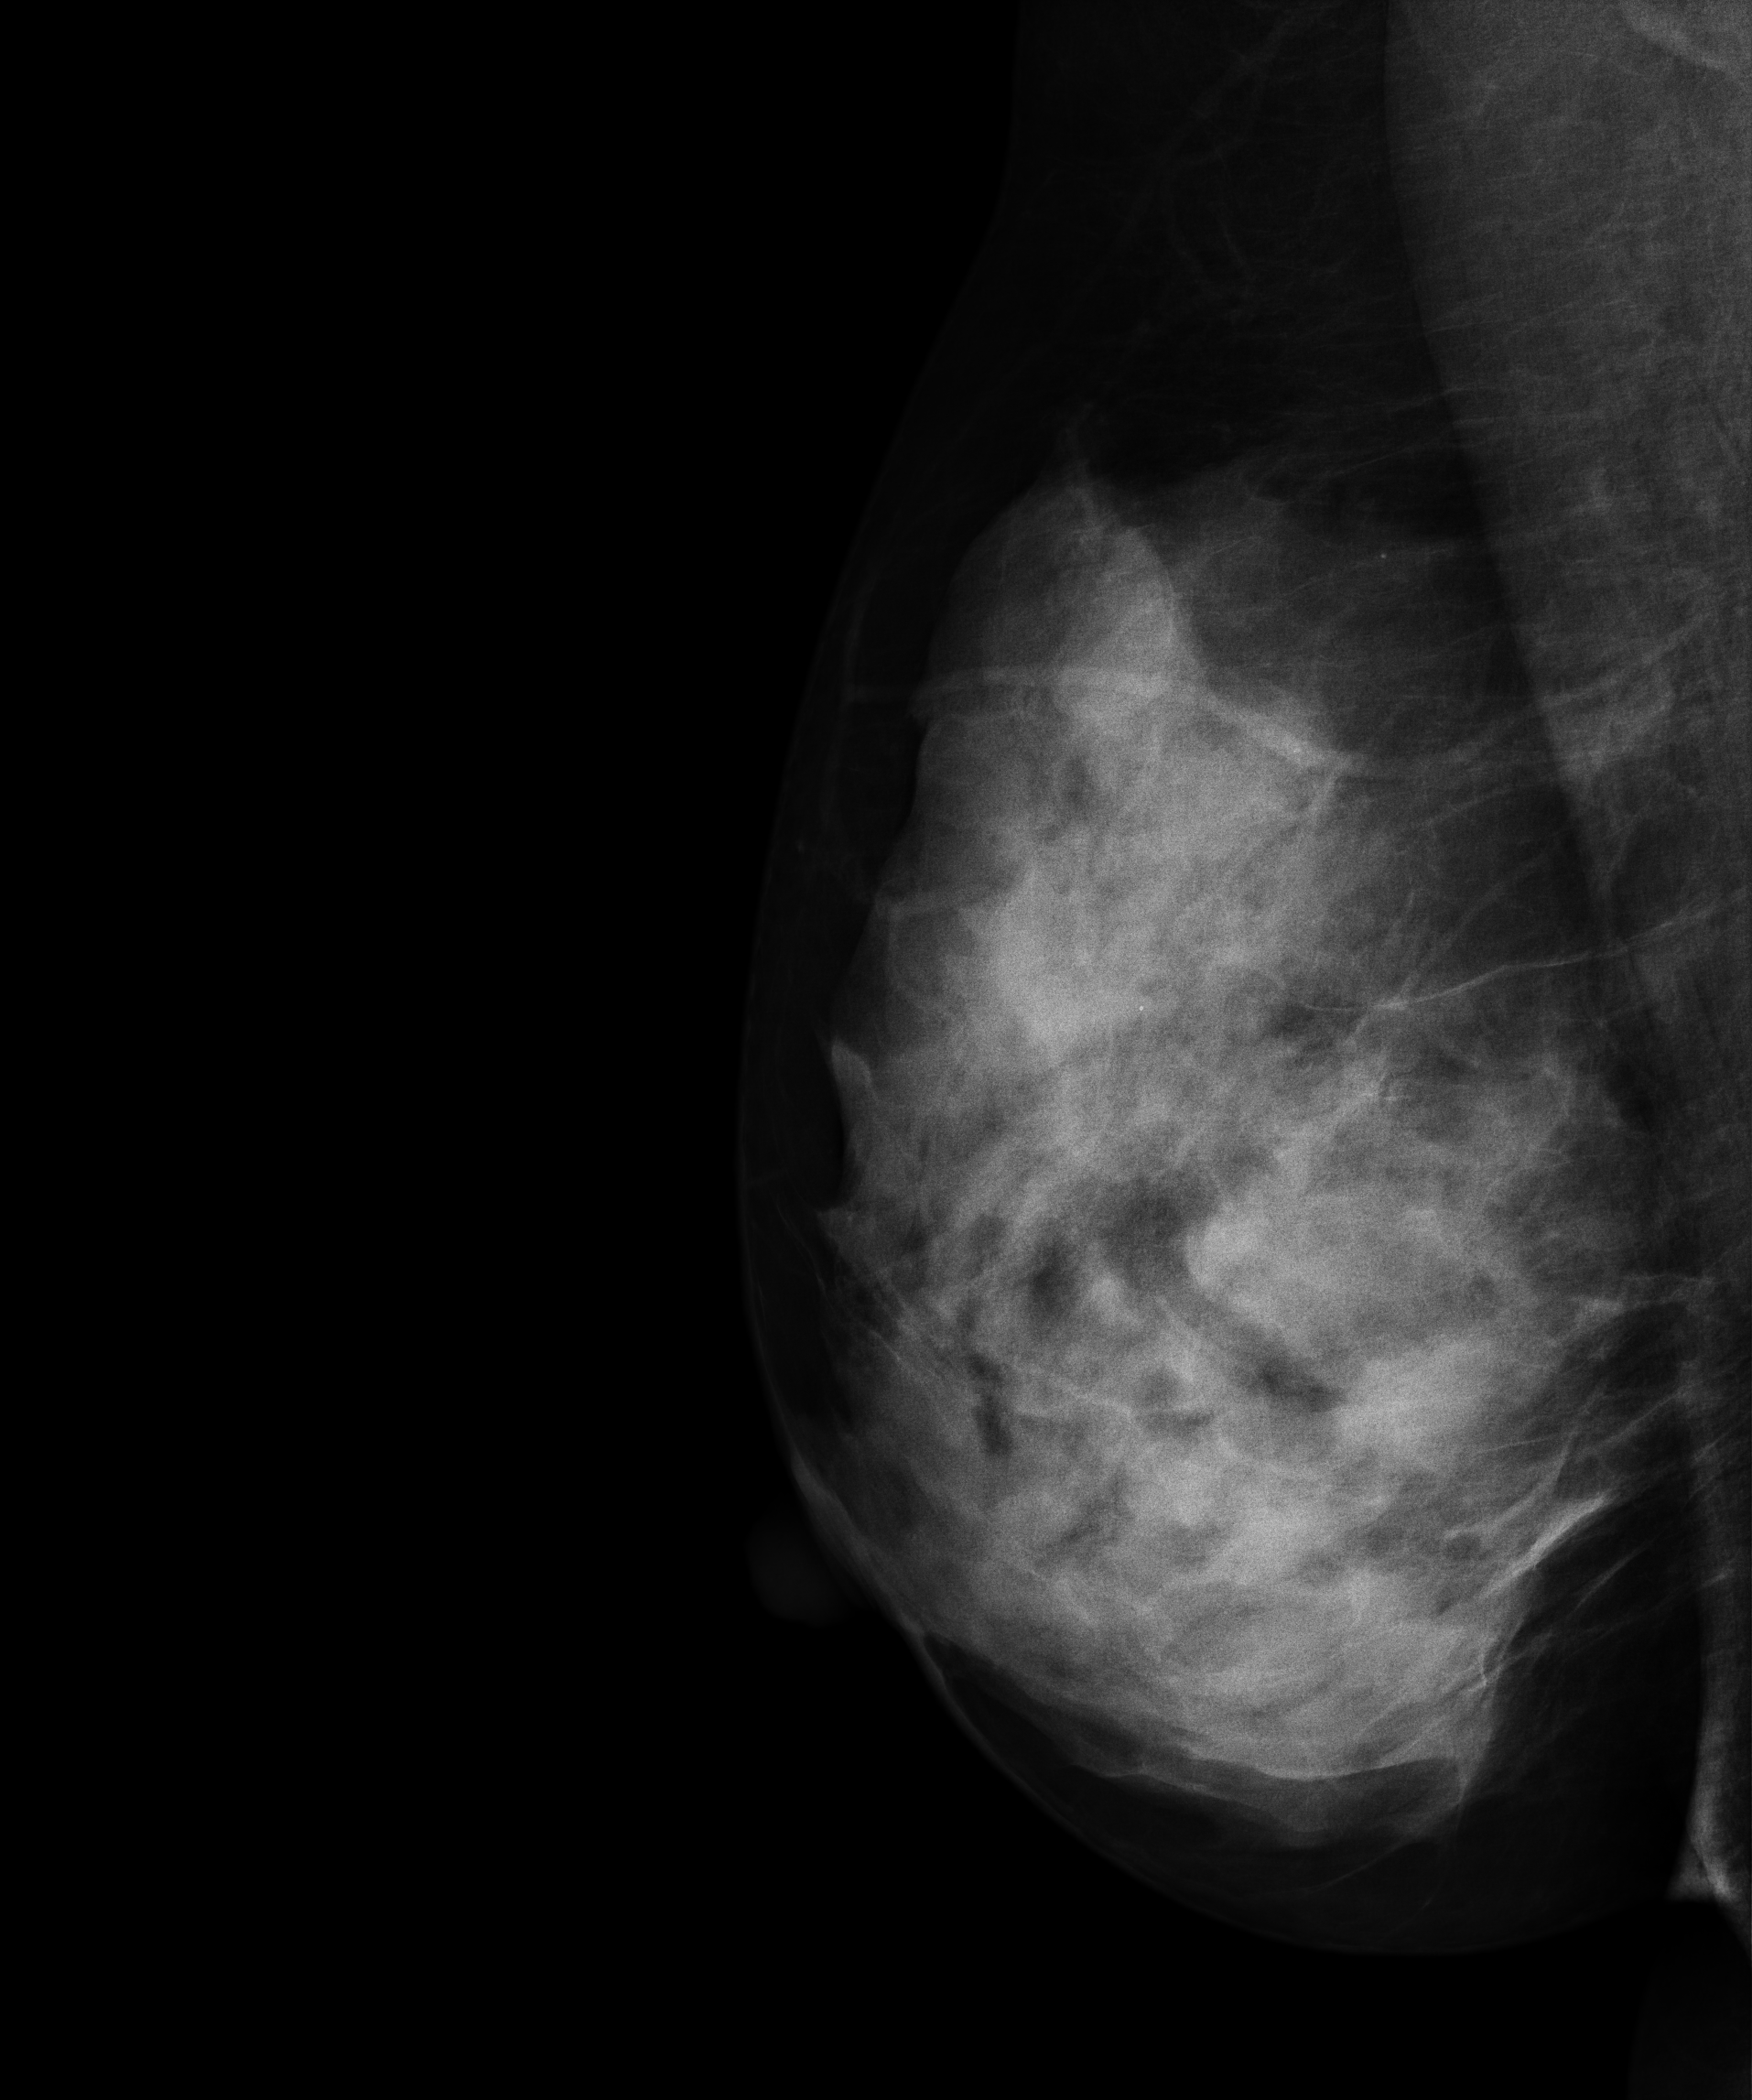
Mammogram, right breast, medio-lateral oblique view. 50 y/o patient.
Contralateral breast — no documented abnormality on this side.